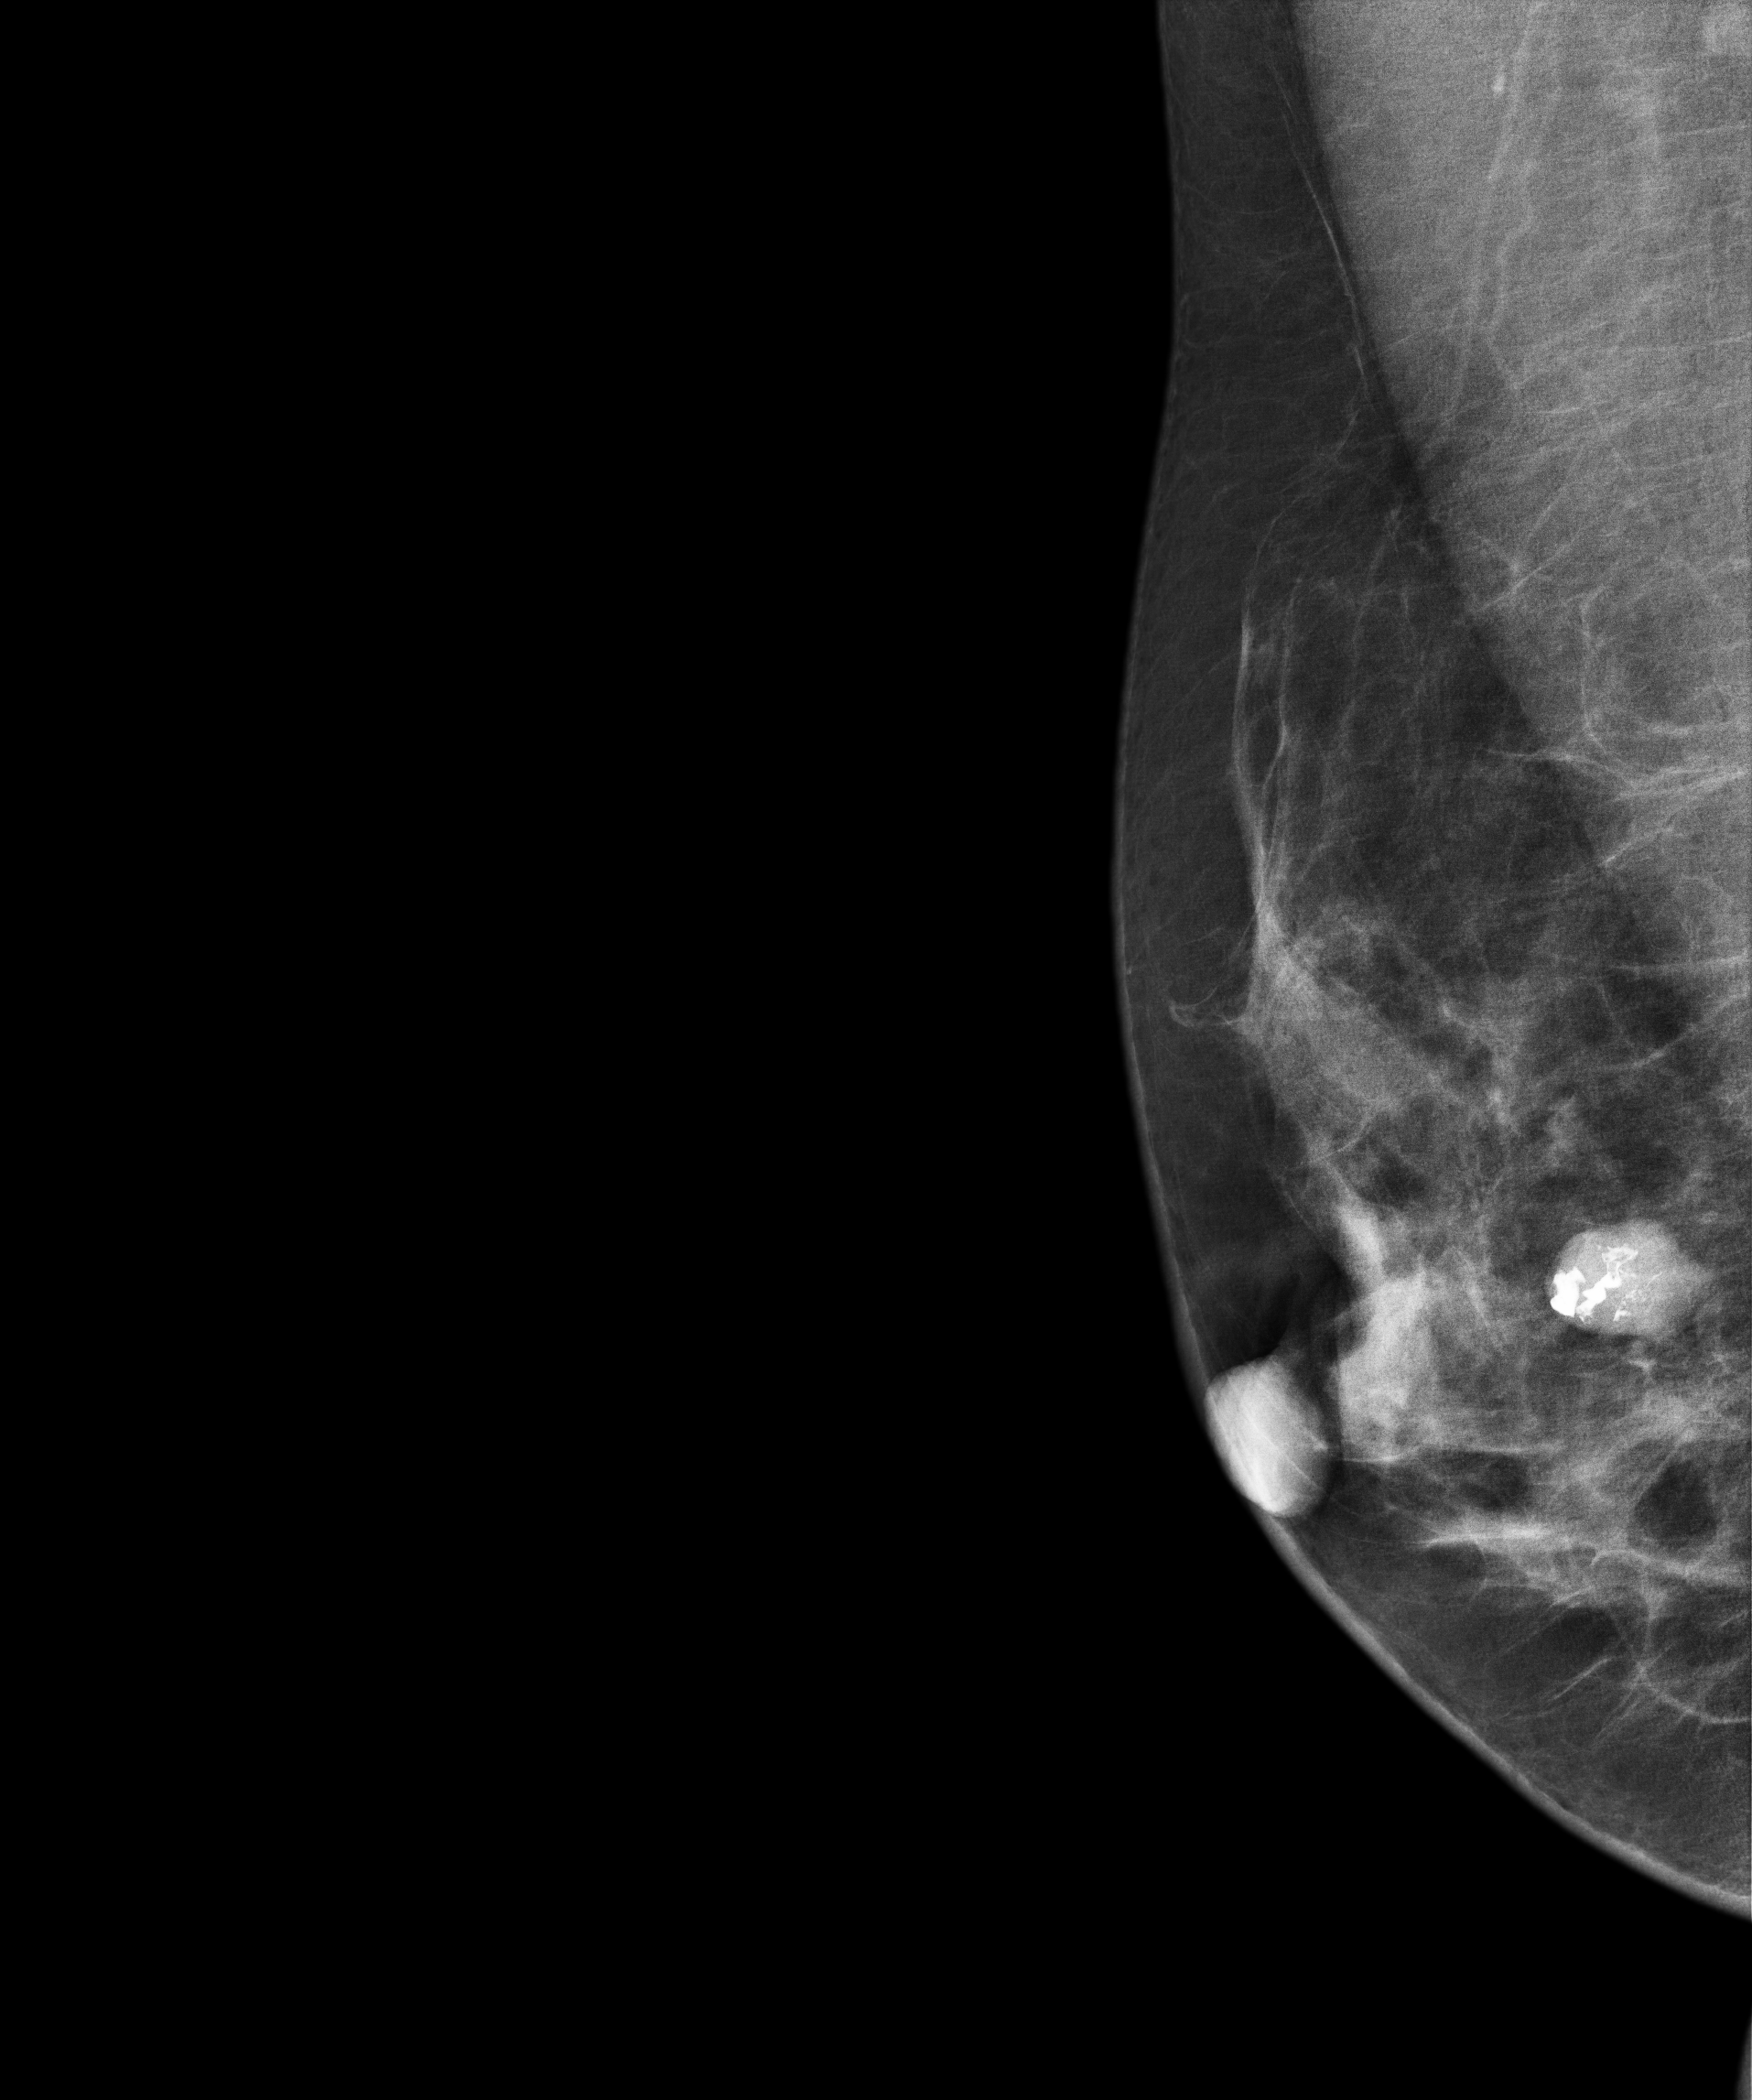
Medio-lateral oblique mammogram of the right breast. Patient age 32.
This breast has a mass and calcifications, pathology-confirmed benign.